Mammogram — left medio-lateral oblique. 41-year-old patient.
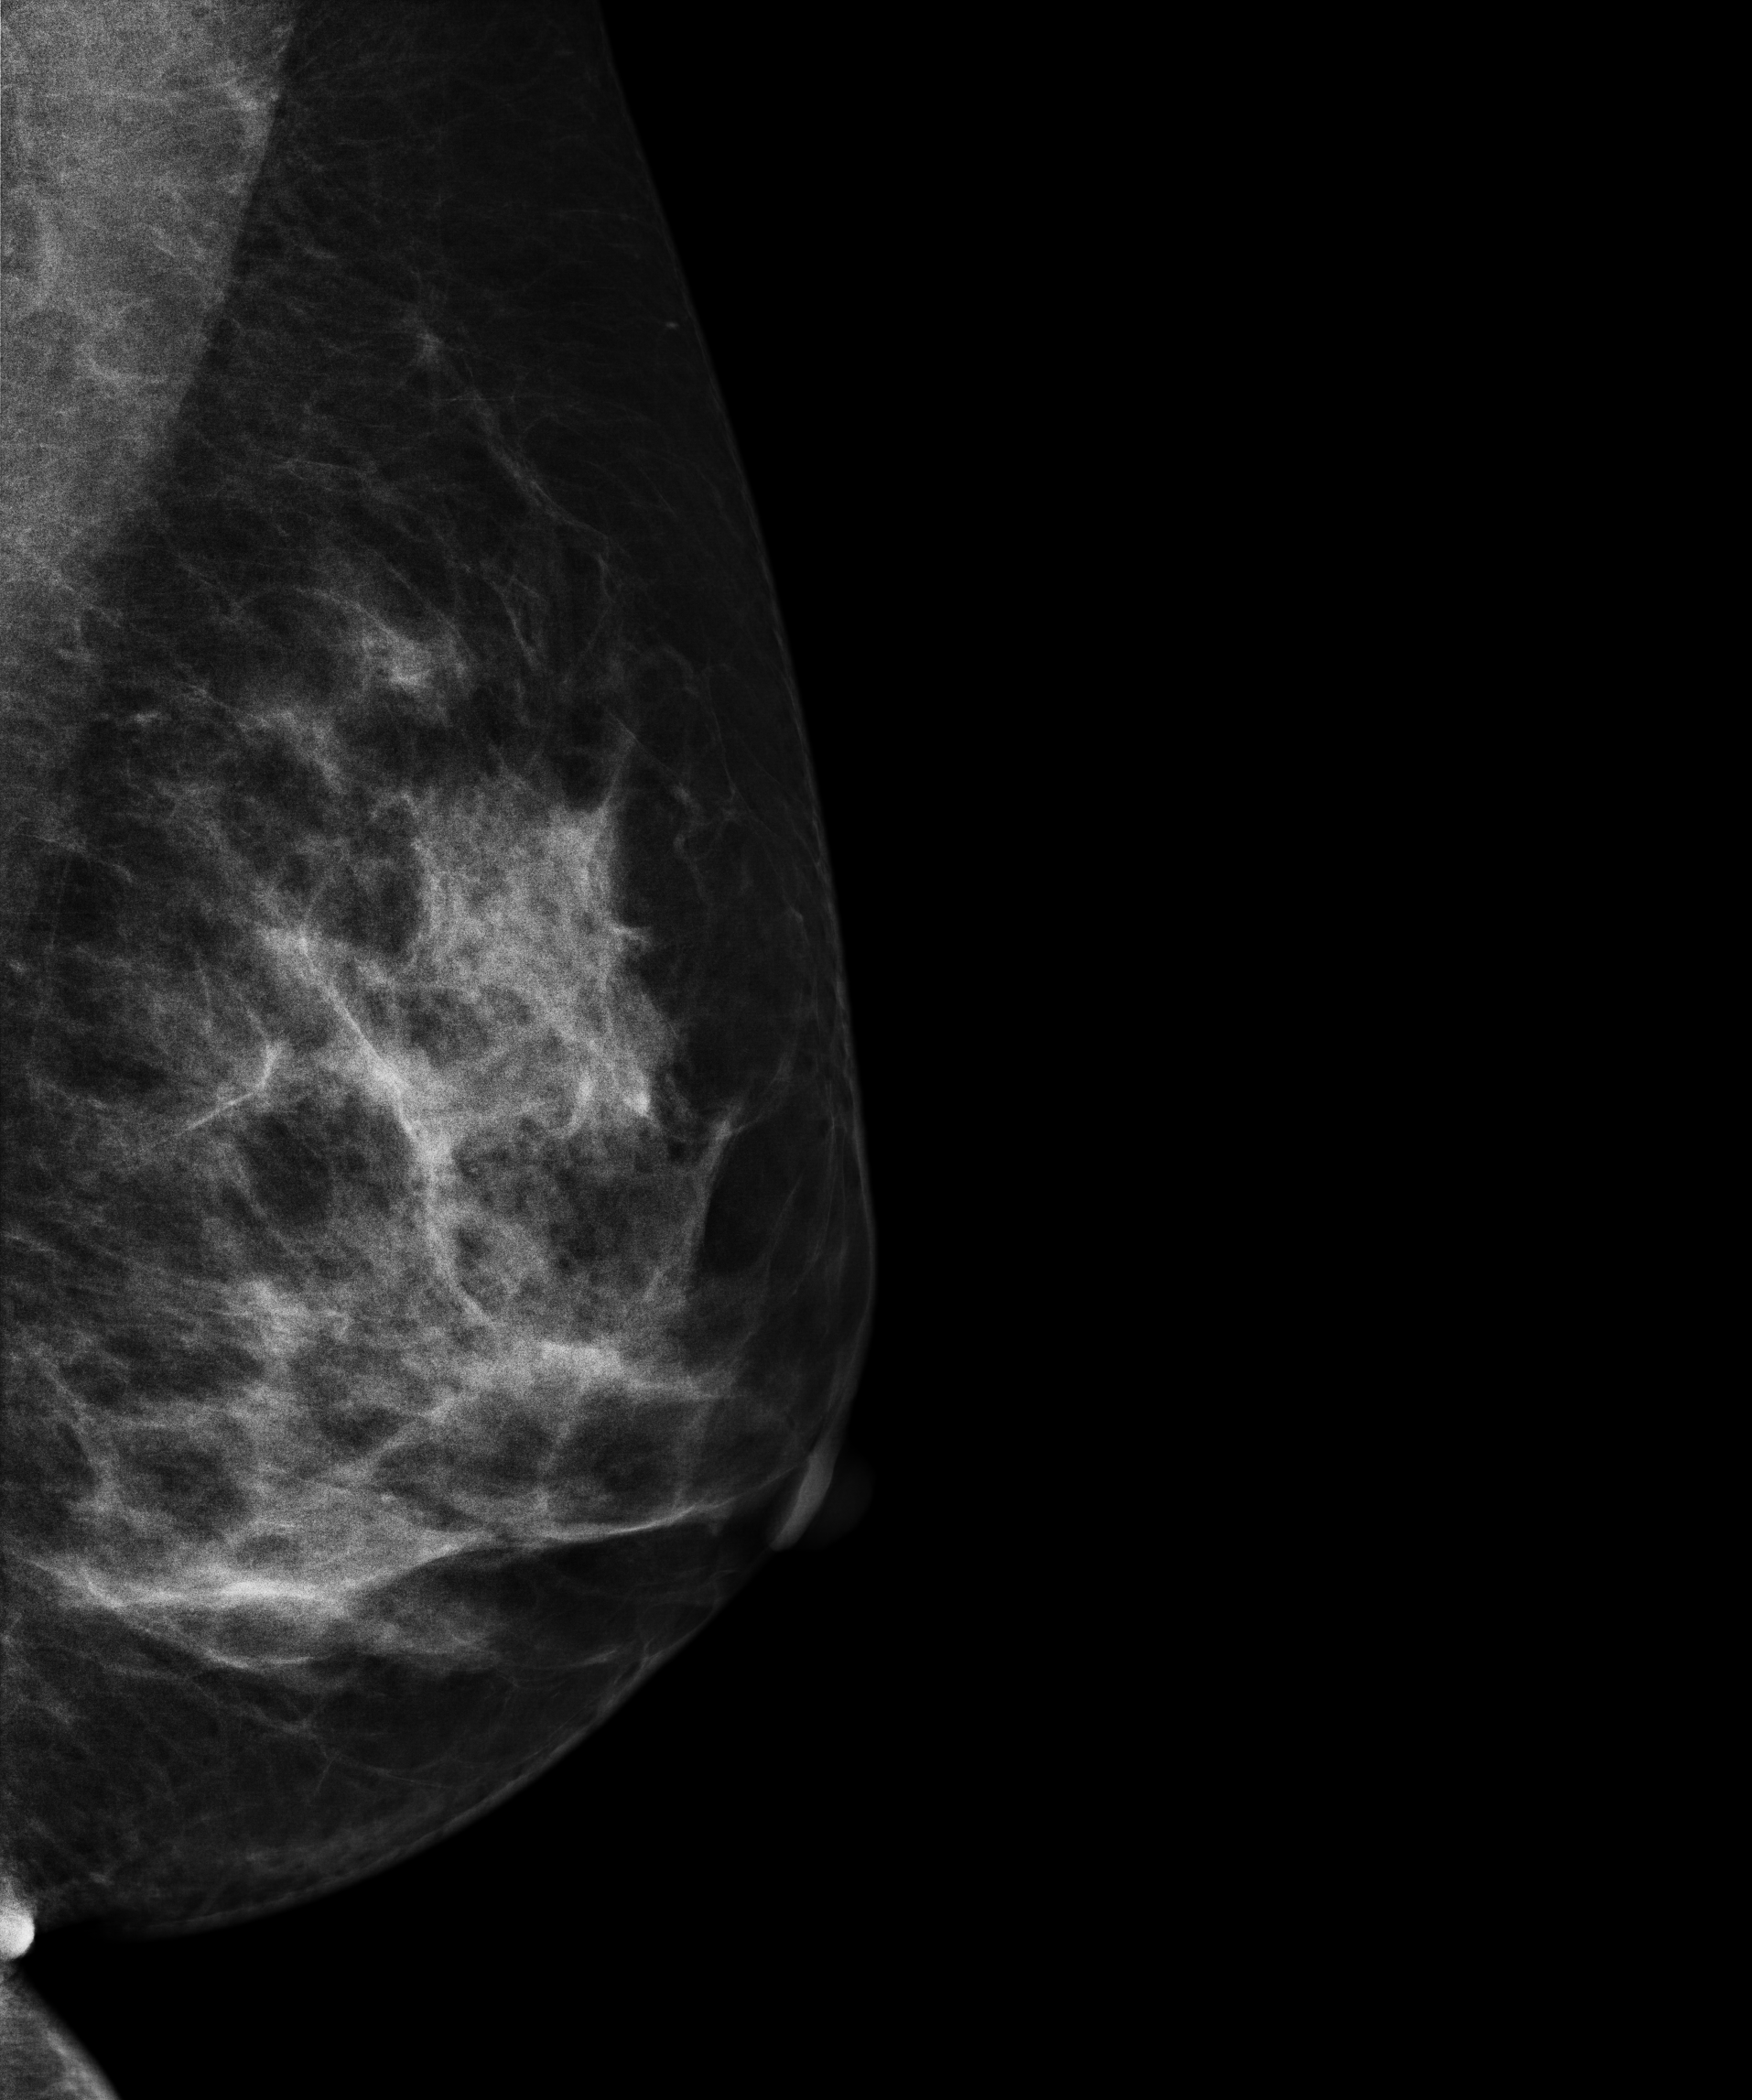
Contralateral breast — no documented abnormality on this side.